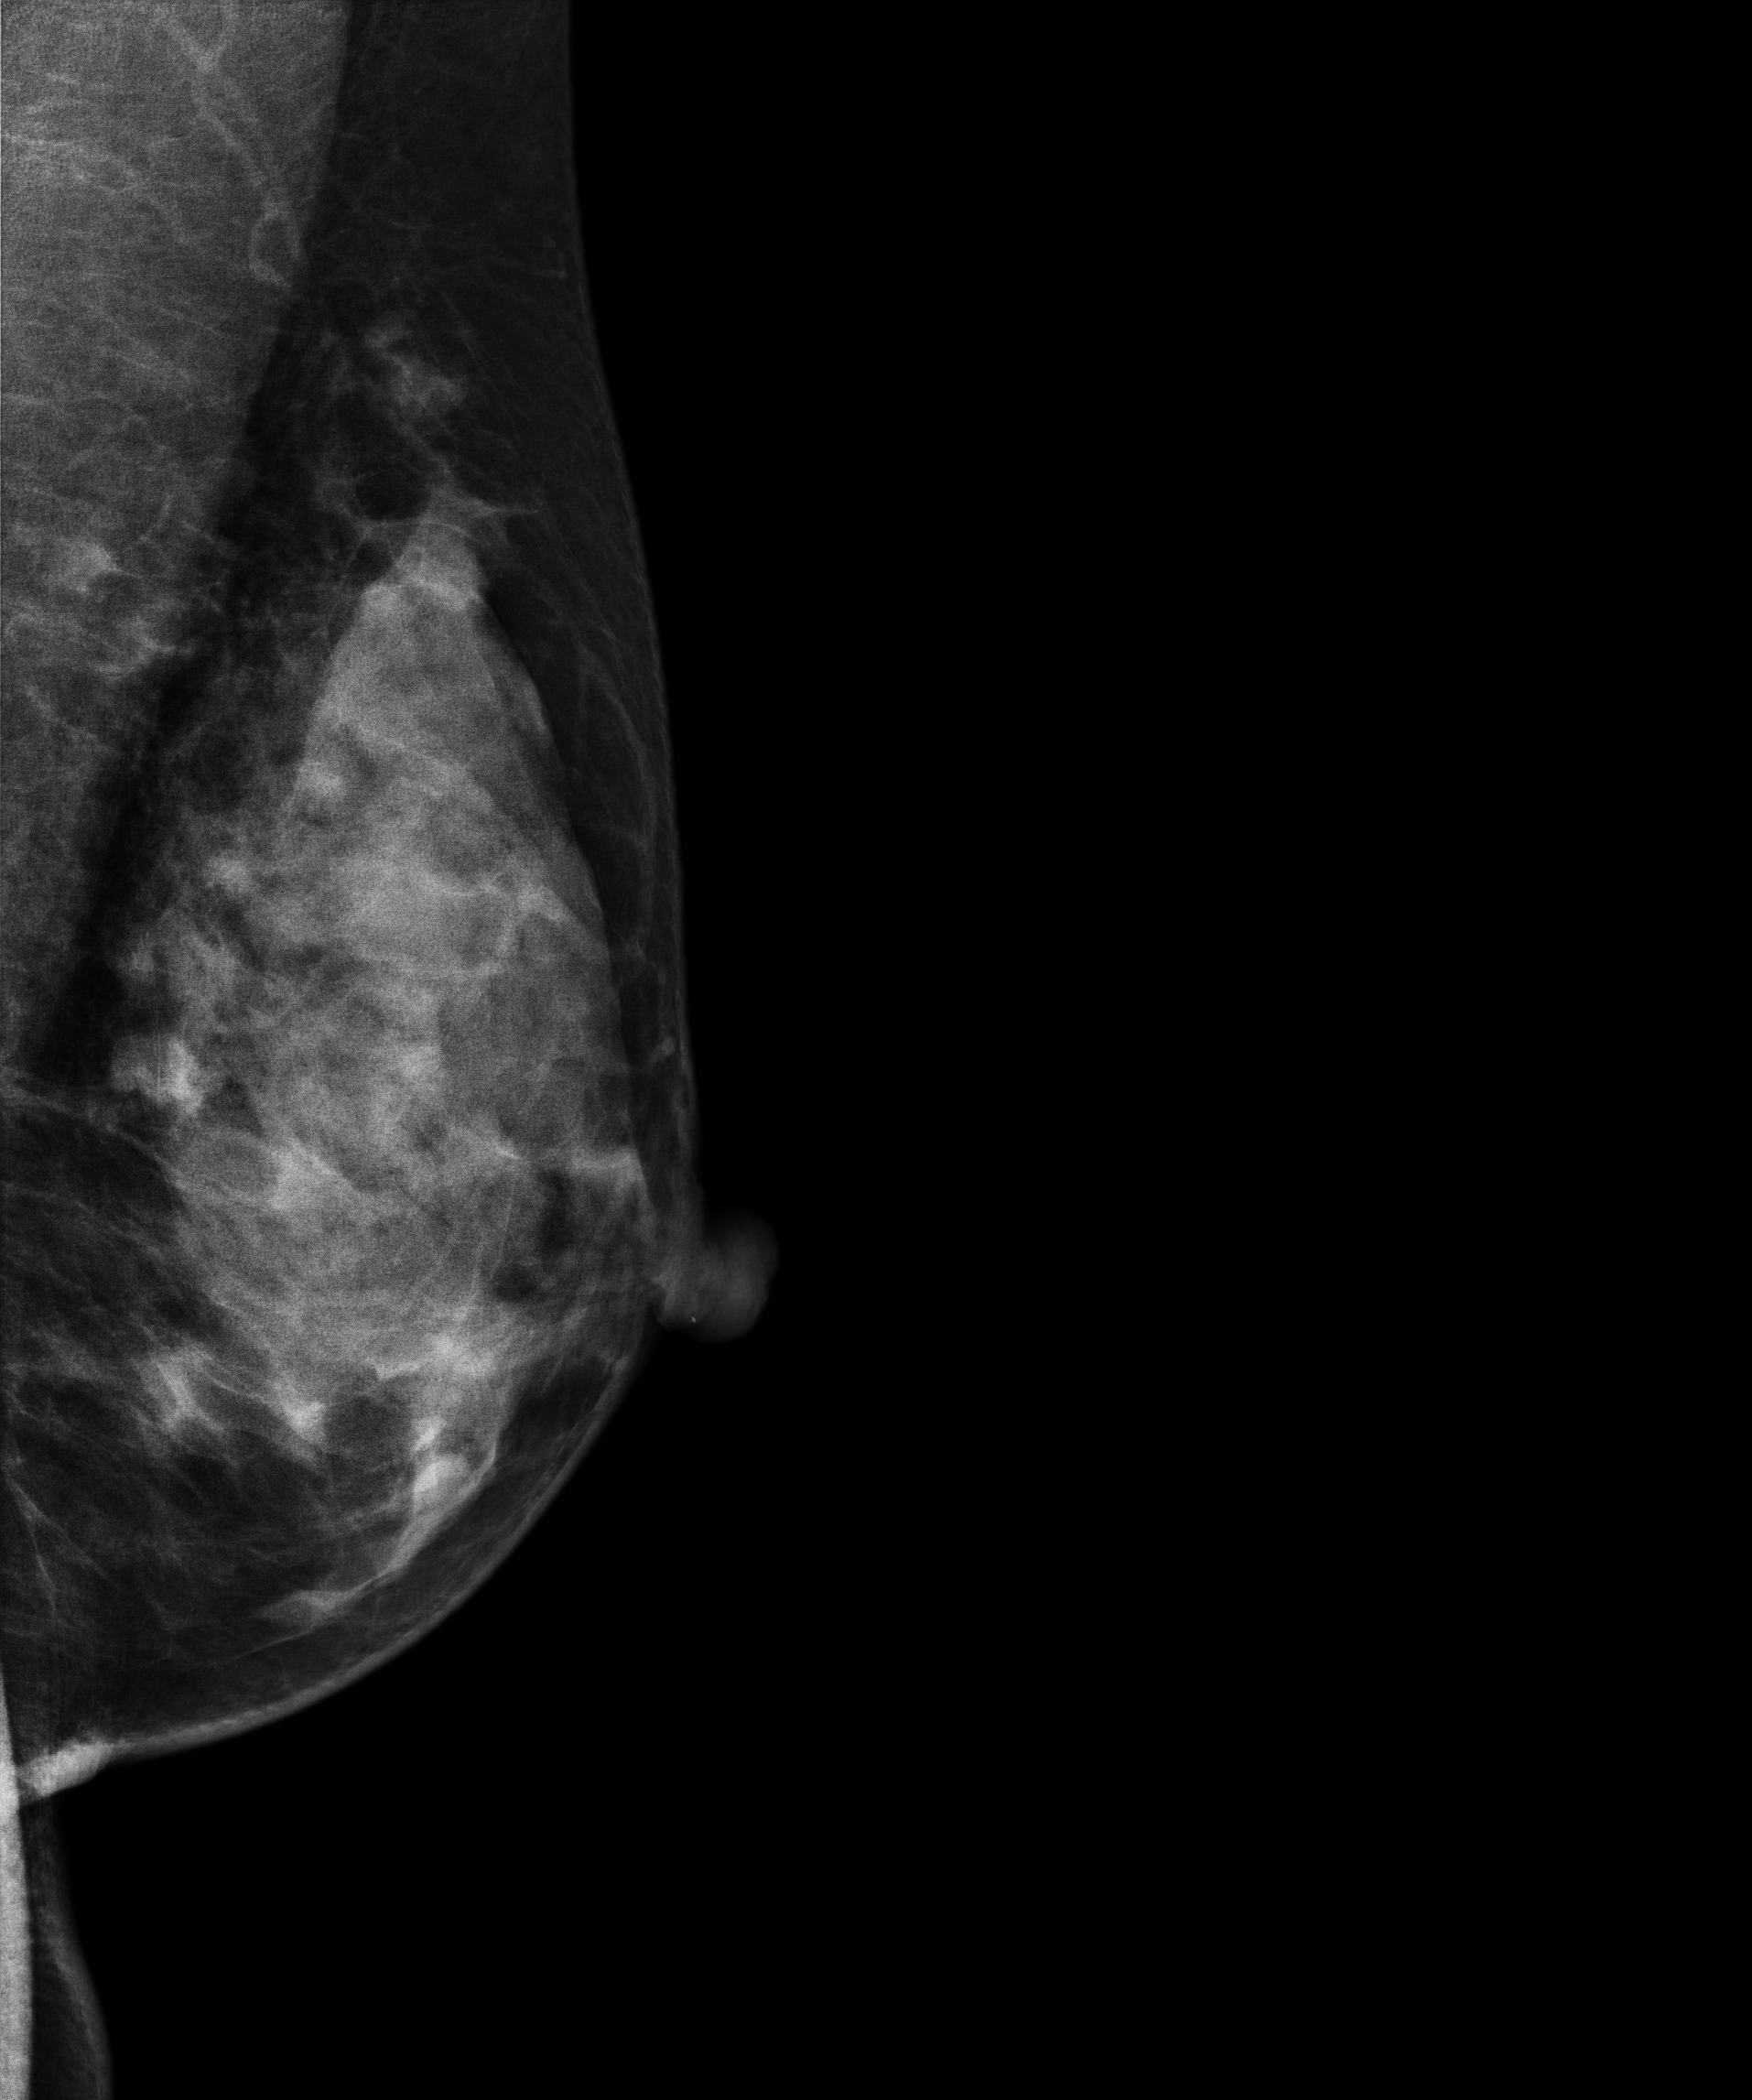
Mammogram, left breast, MLO view. 44 y/o patient.
Contralateral breast — no documented abnormality on this side.